Digital mammography. Left breast, medio-lateral oblique projection. 40-year-old patient.
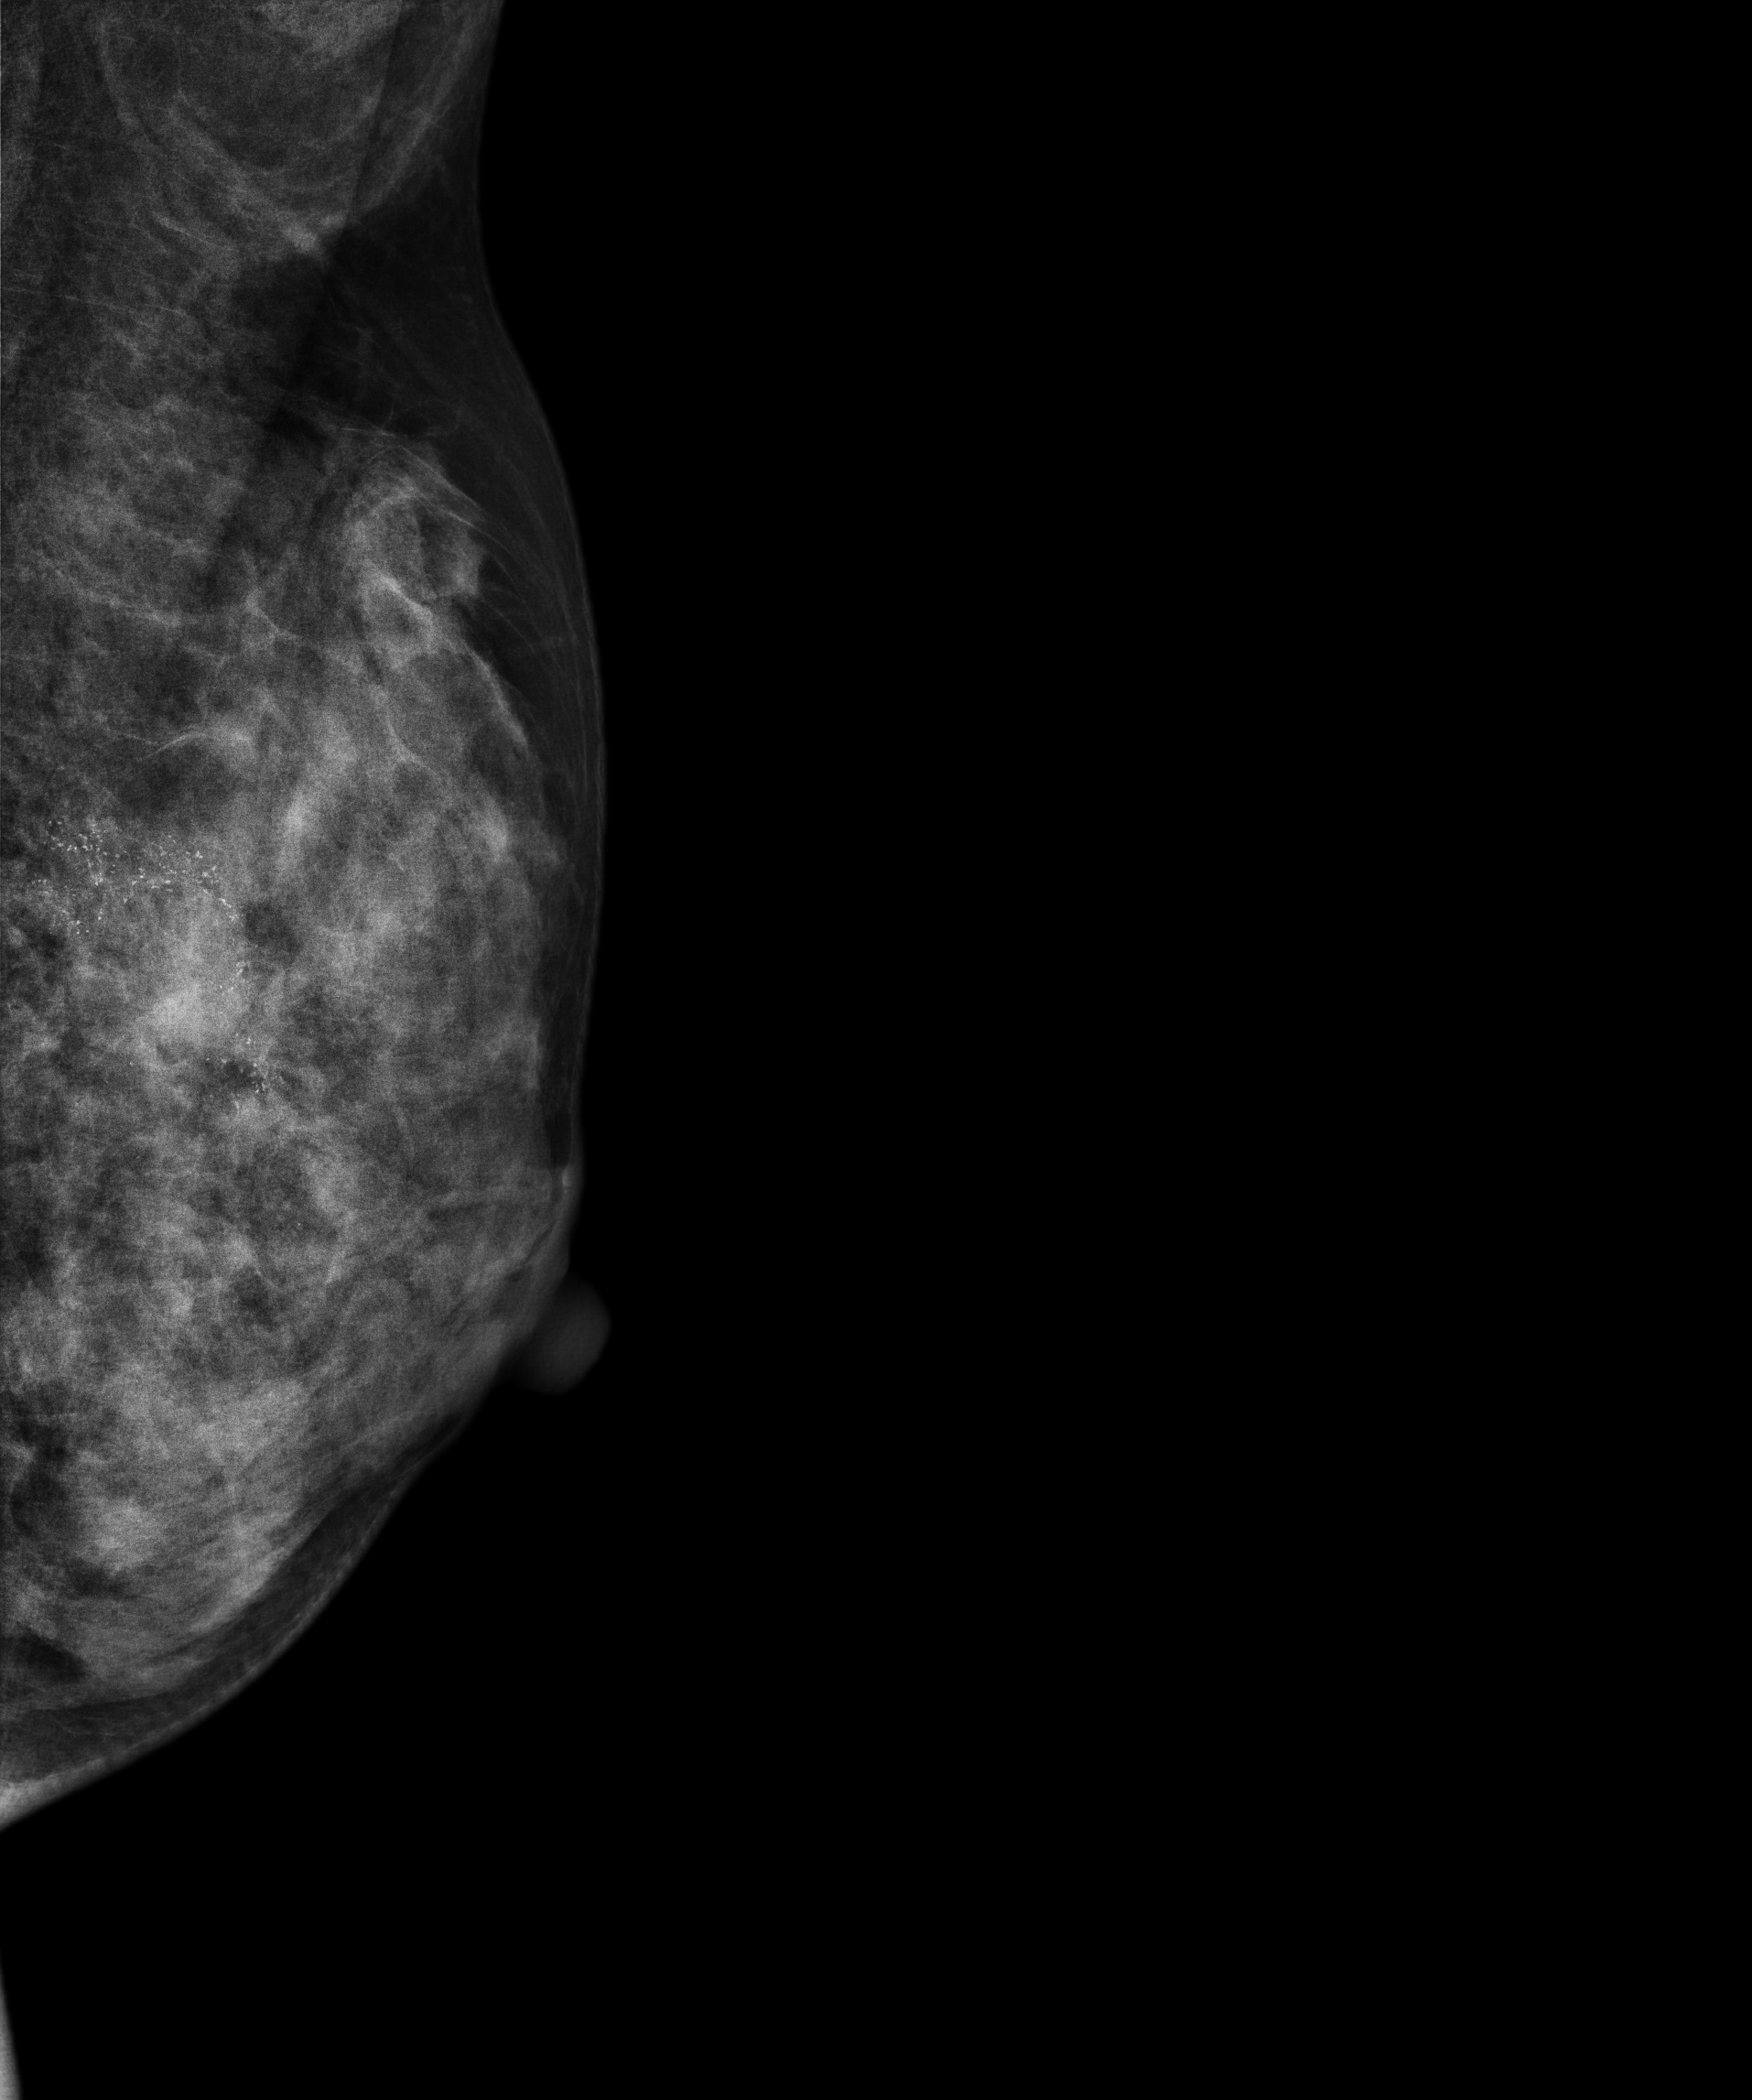
This breast has a mass and calcifications, pathology-confirmed malignant.